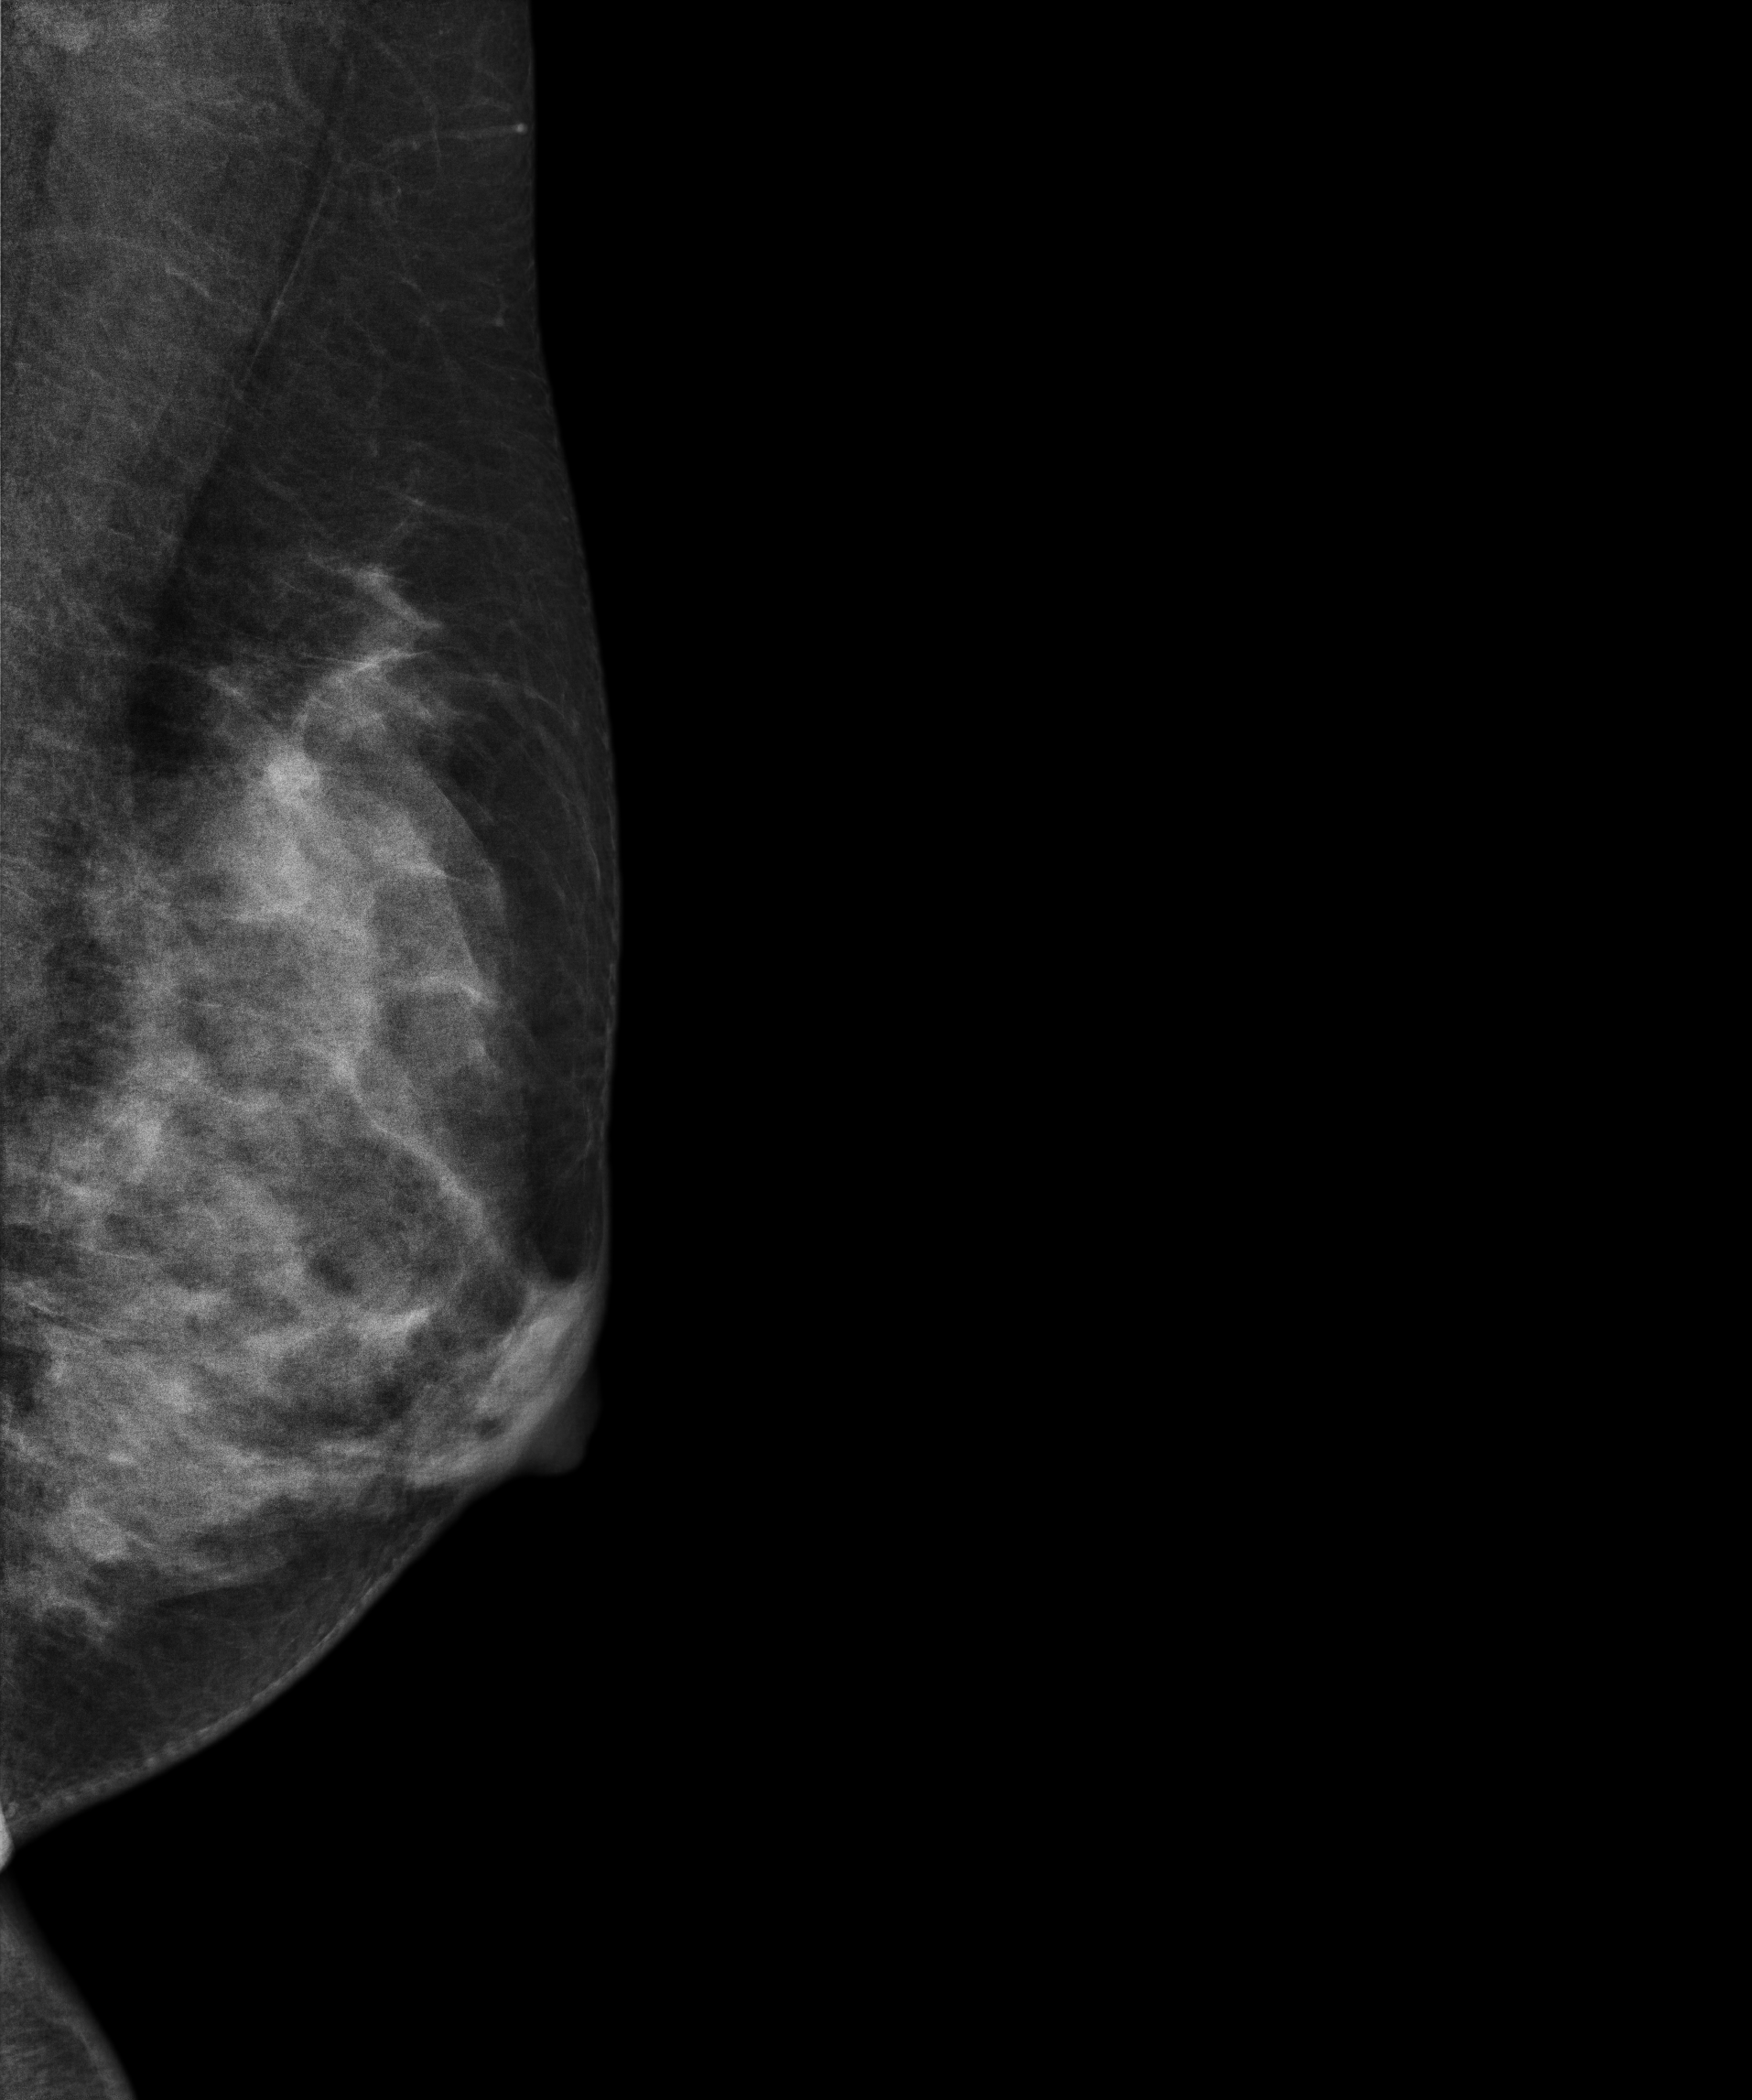
Digital mammography. Left breast, MLO projection. Patient age 41.
This breast has a mass, histologically confirmed malignant.